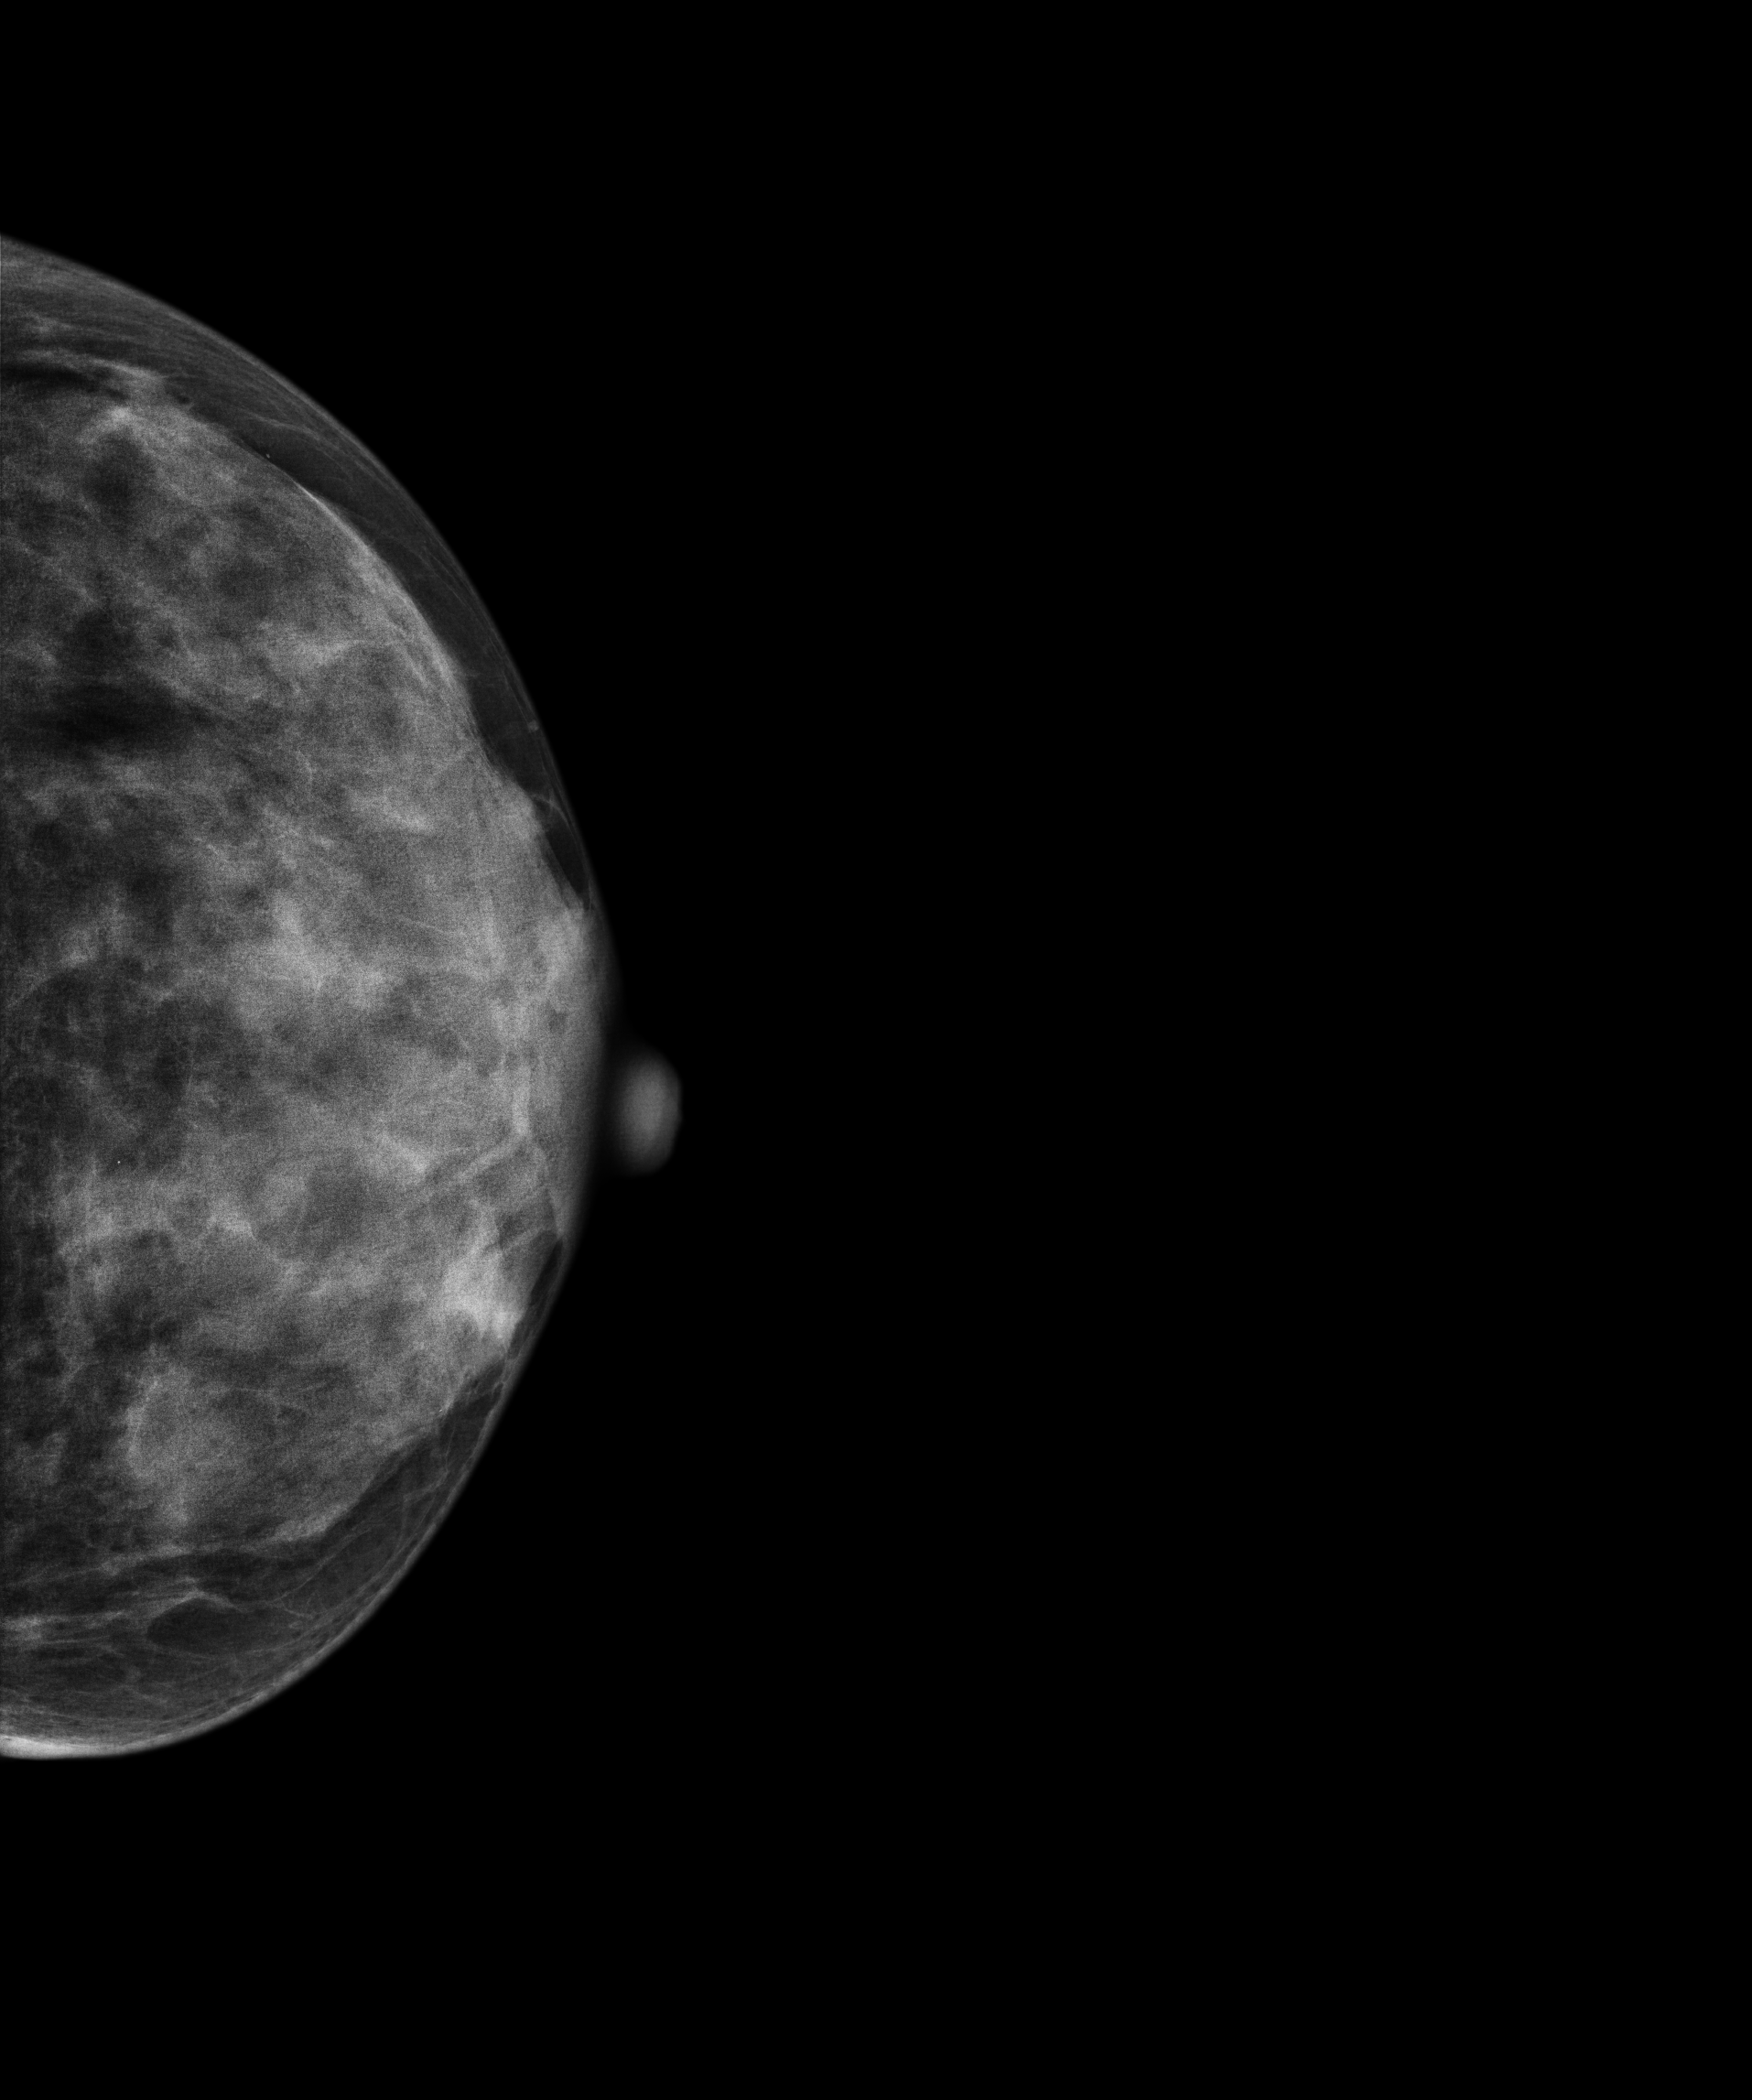
Mammogram — left cranio-caudal. 34 y/o patient.
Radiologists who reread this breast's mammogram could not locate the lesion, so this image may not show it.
This breast has a mass, histologically confirmed benign.